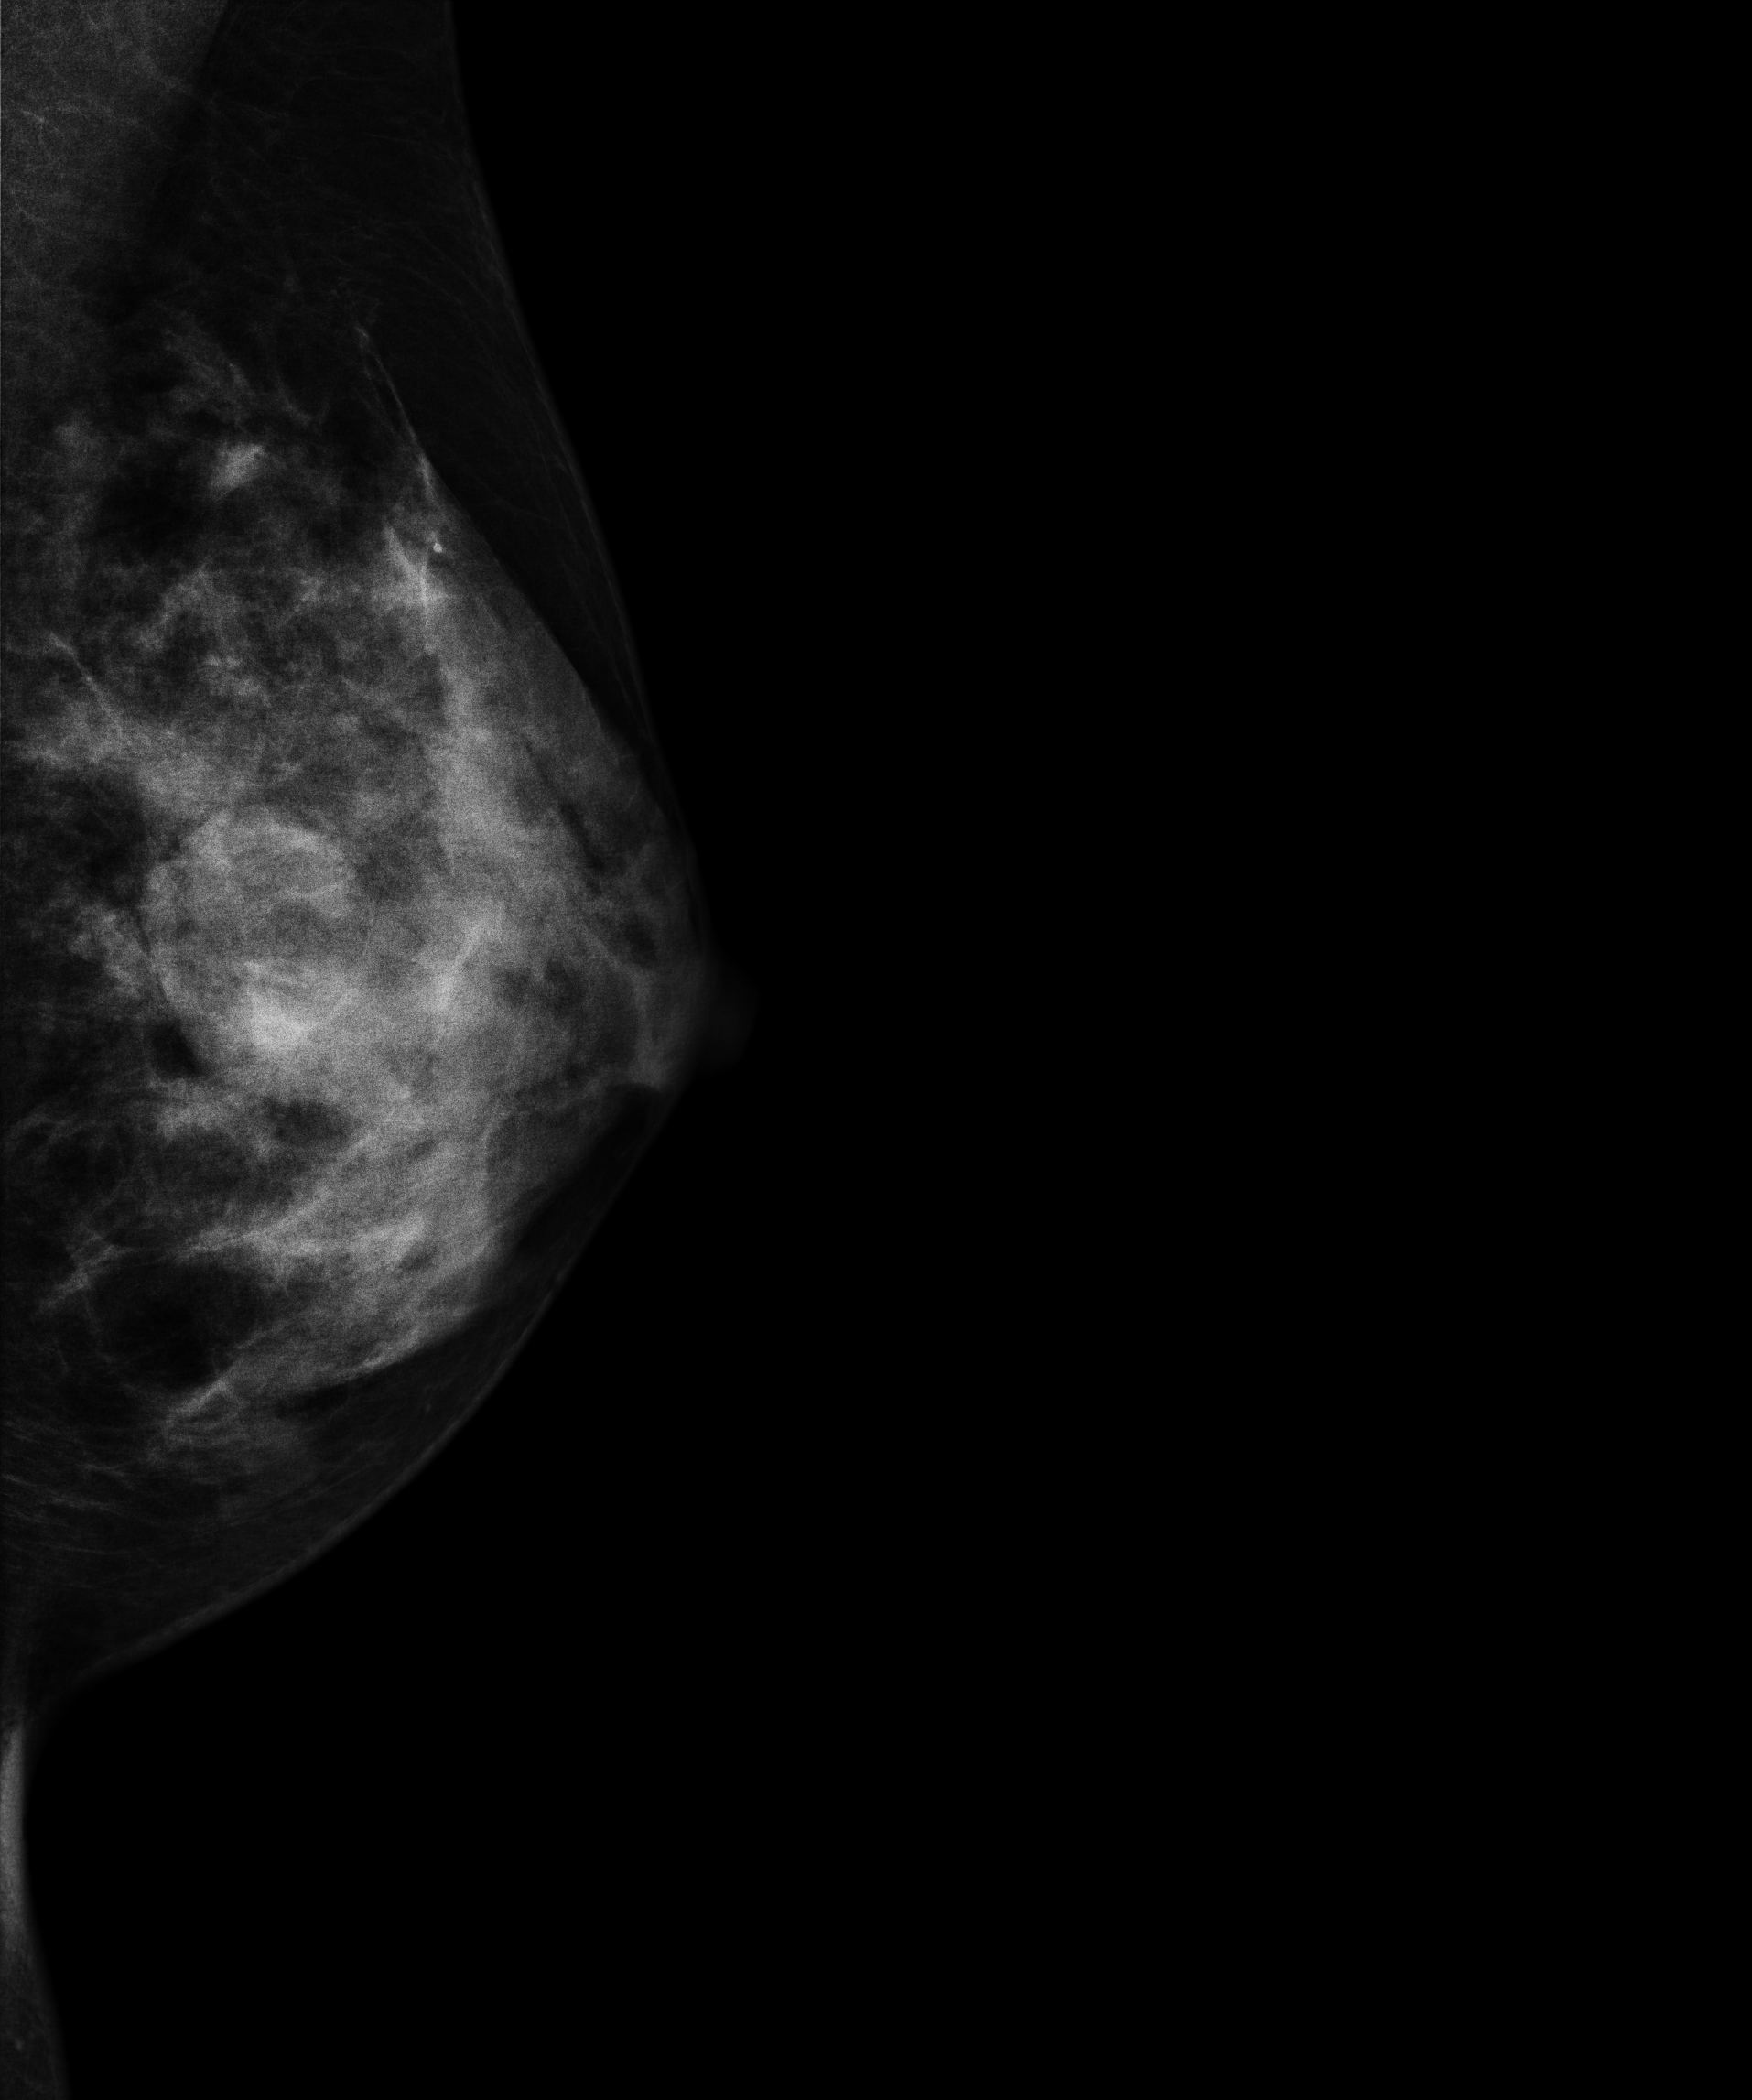
Digital mammography. Left breast, medio-lateral oblique projection. 41-year-old patient.
This breast has a mass, pathology-confirmed benign.